MLO mammogram of the right breast. Patient age 42.
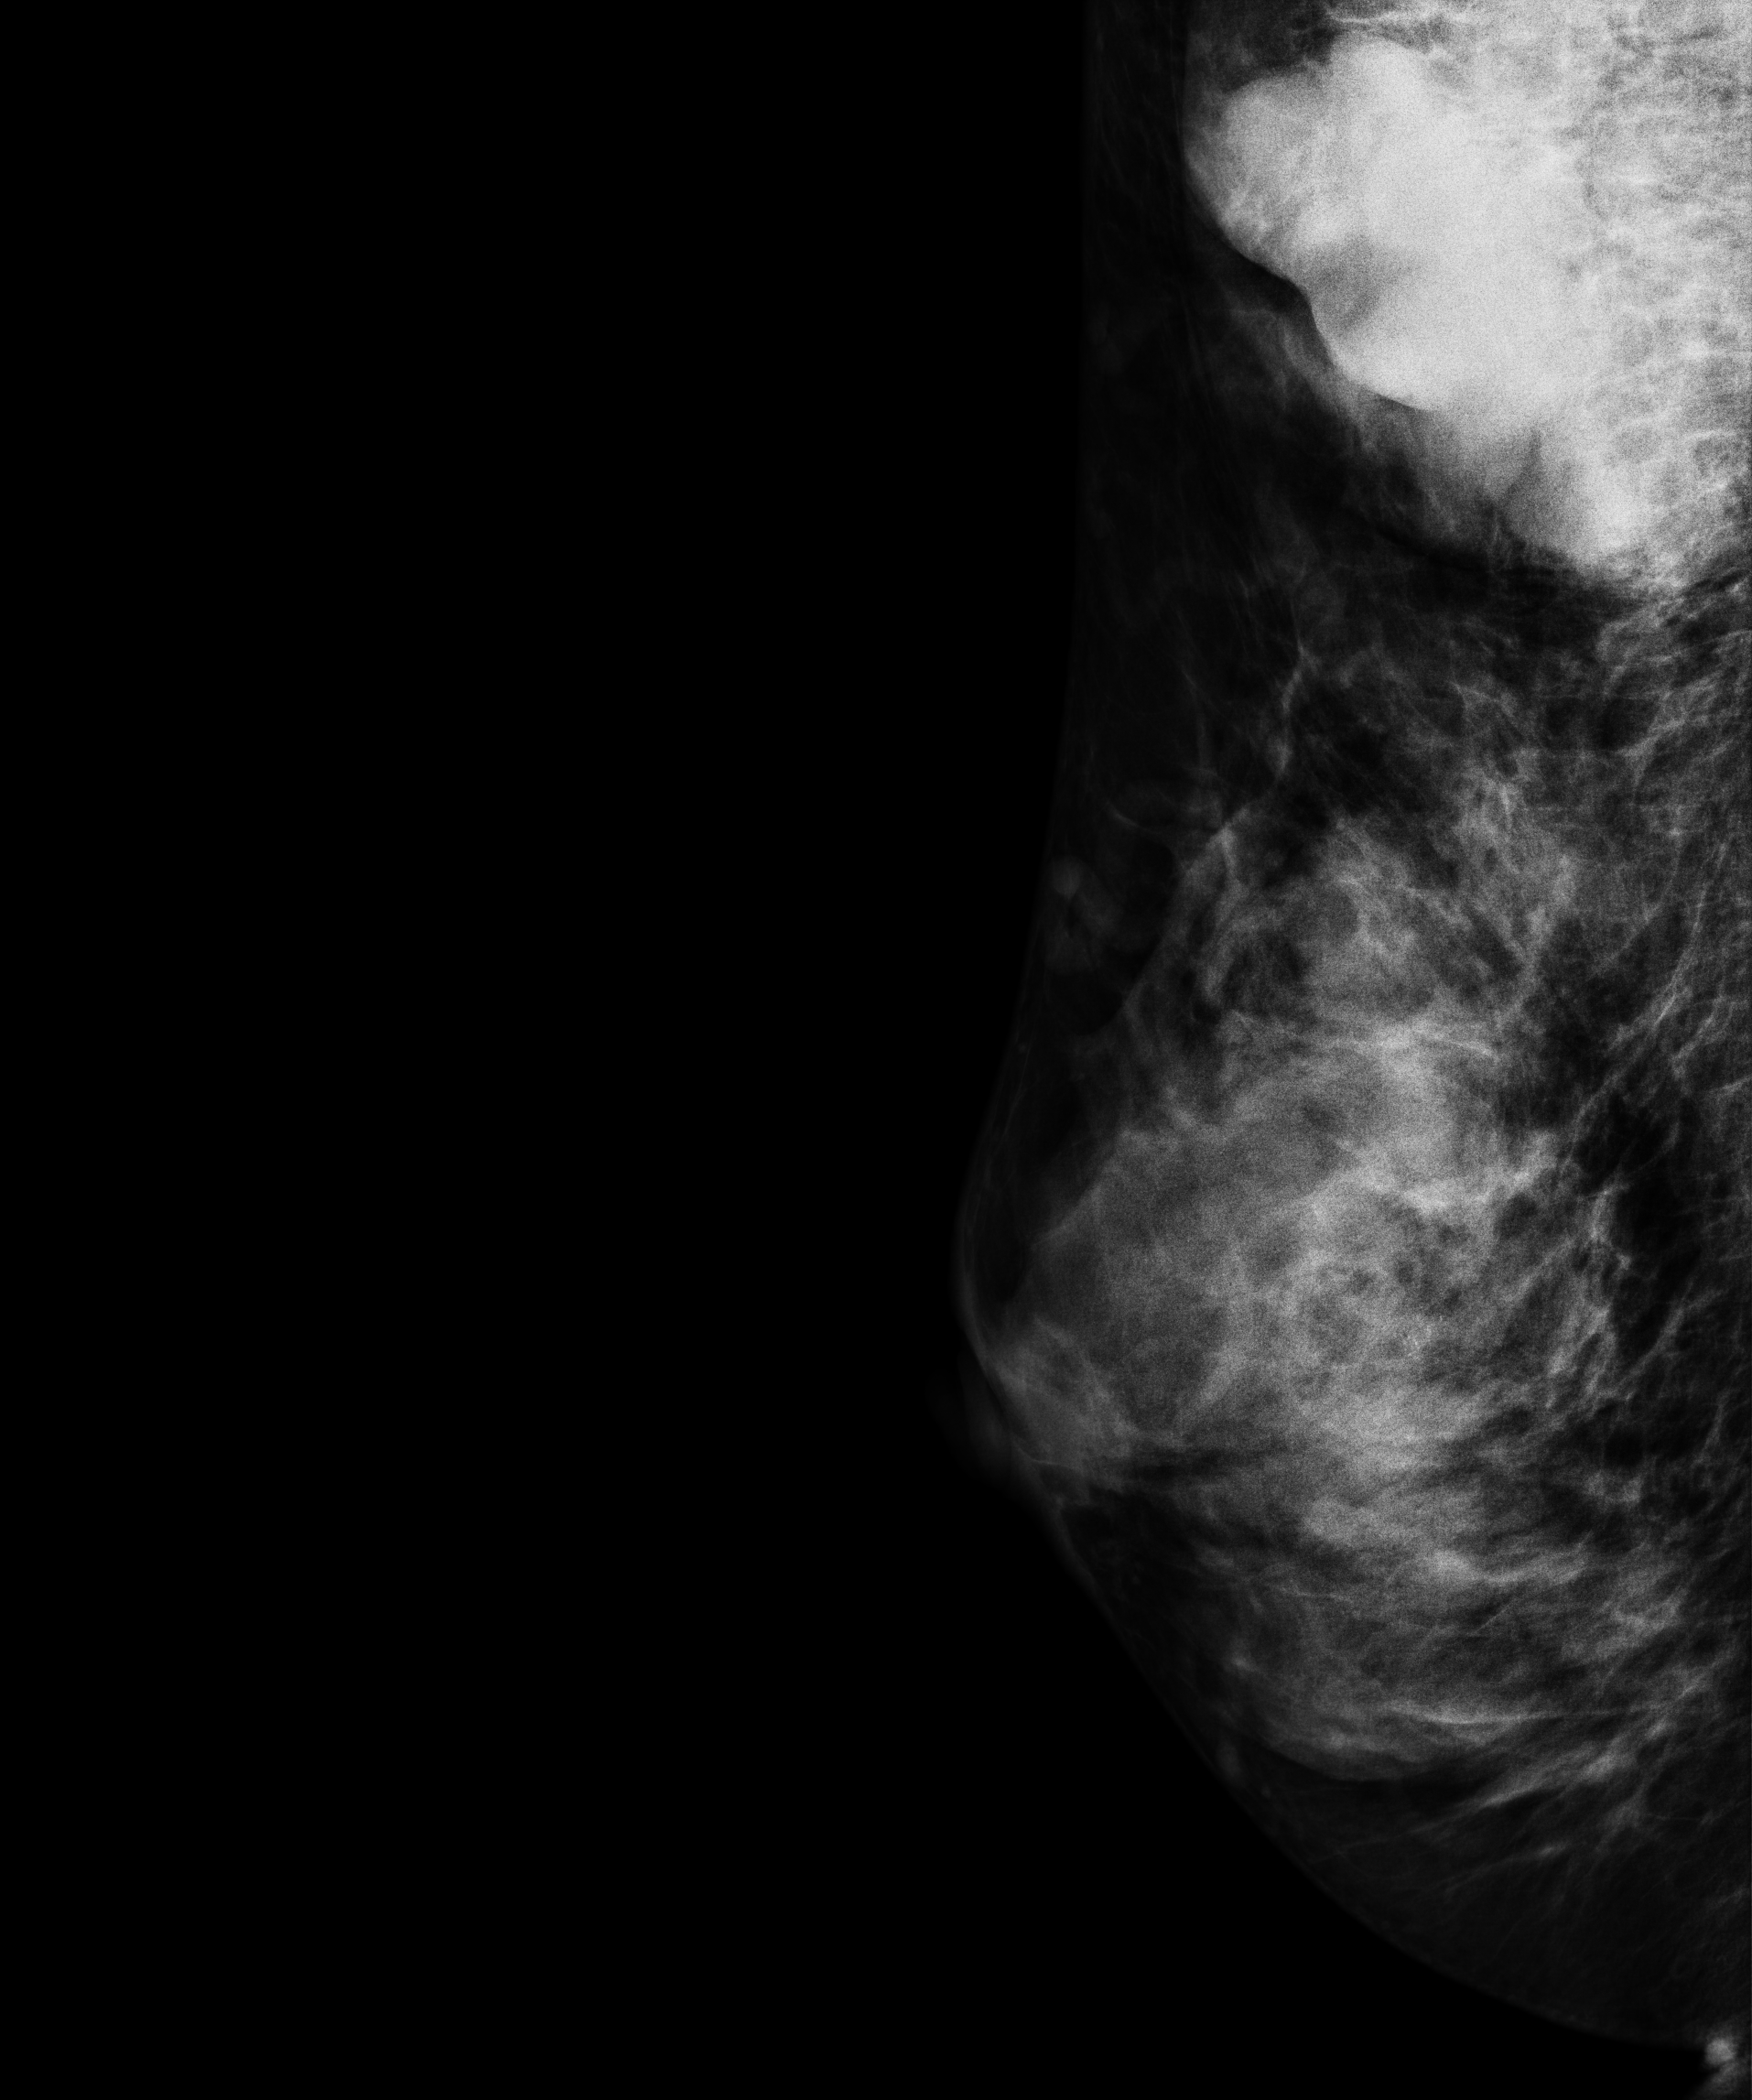
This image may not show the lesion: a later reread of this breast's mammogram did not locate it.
This breast has a mass, pathology-confirmed malignant. Molecular subtype: triple-negative.